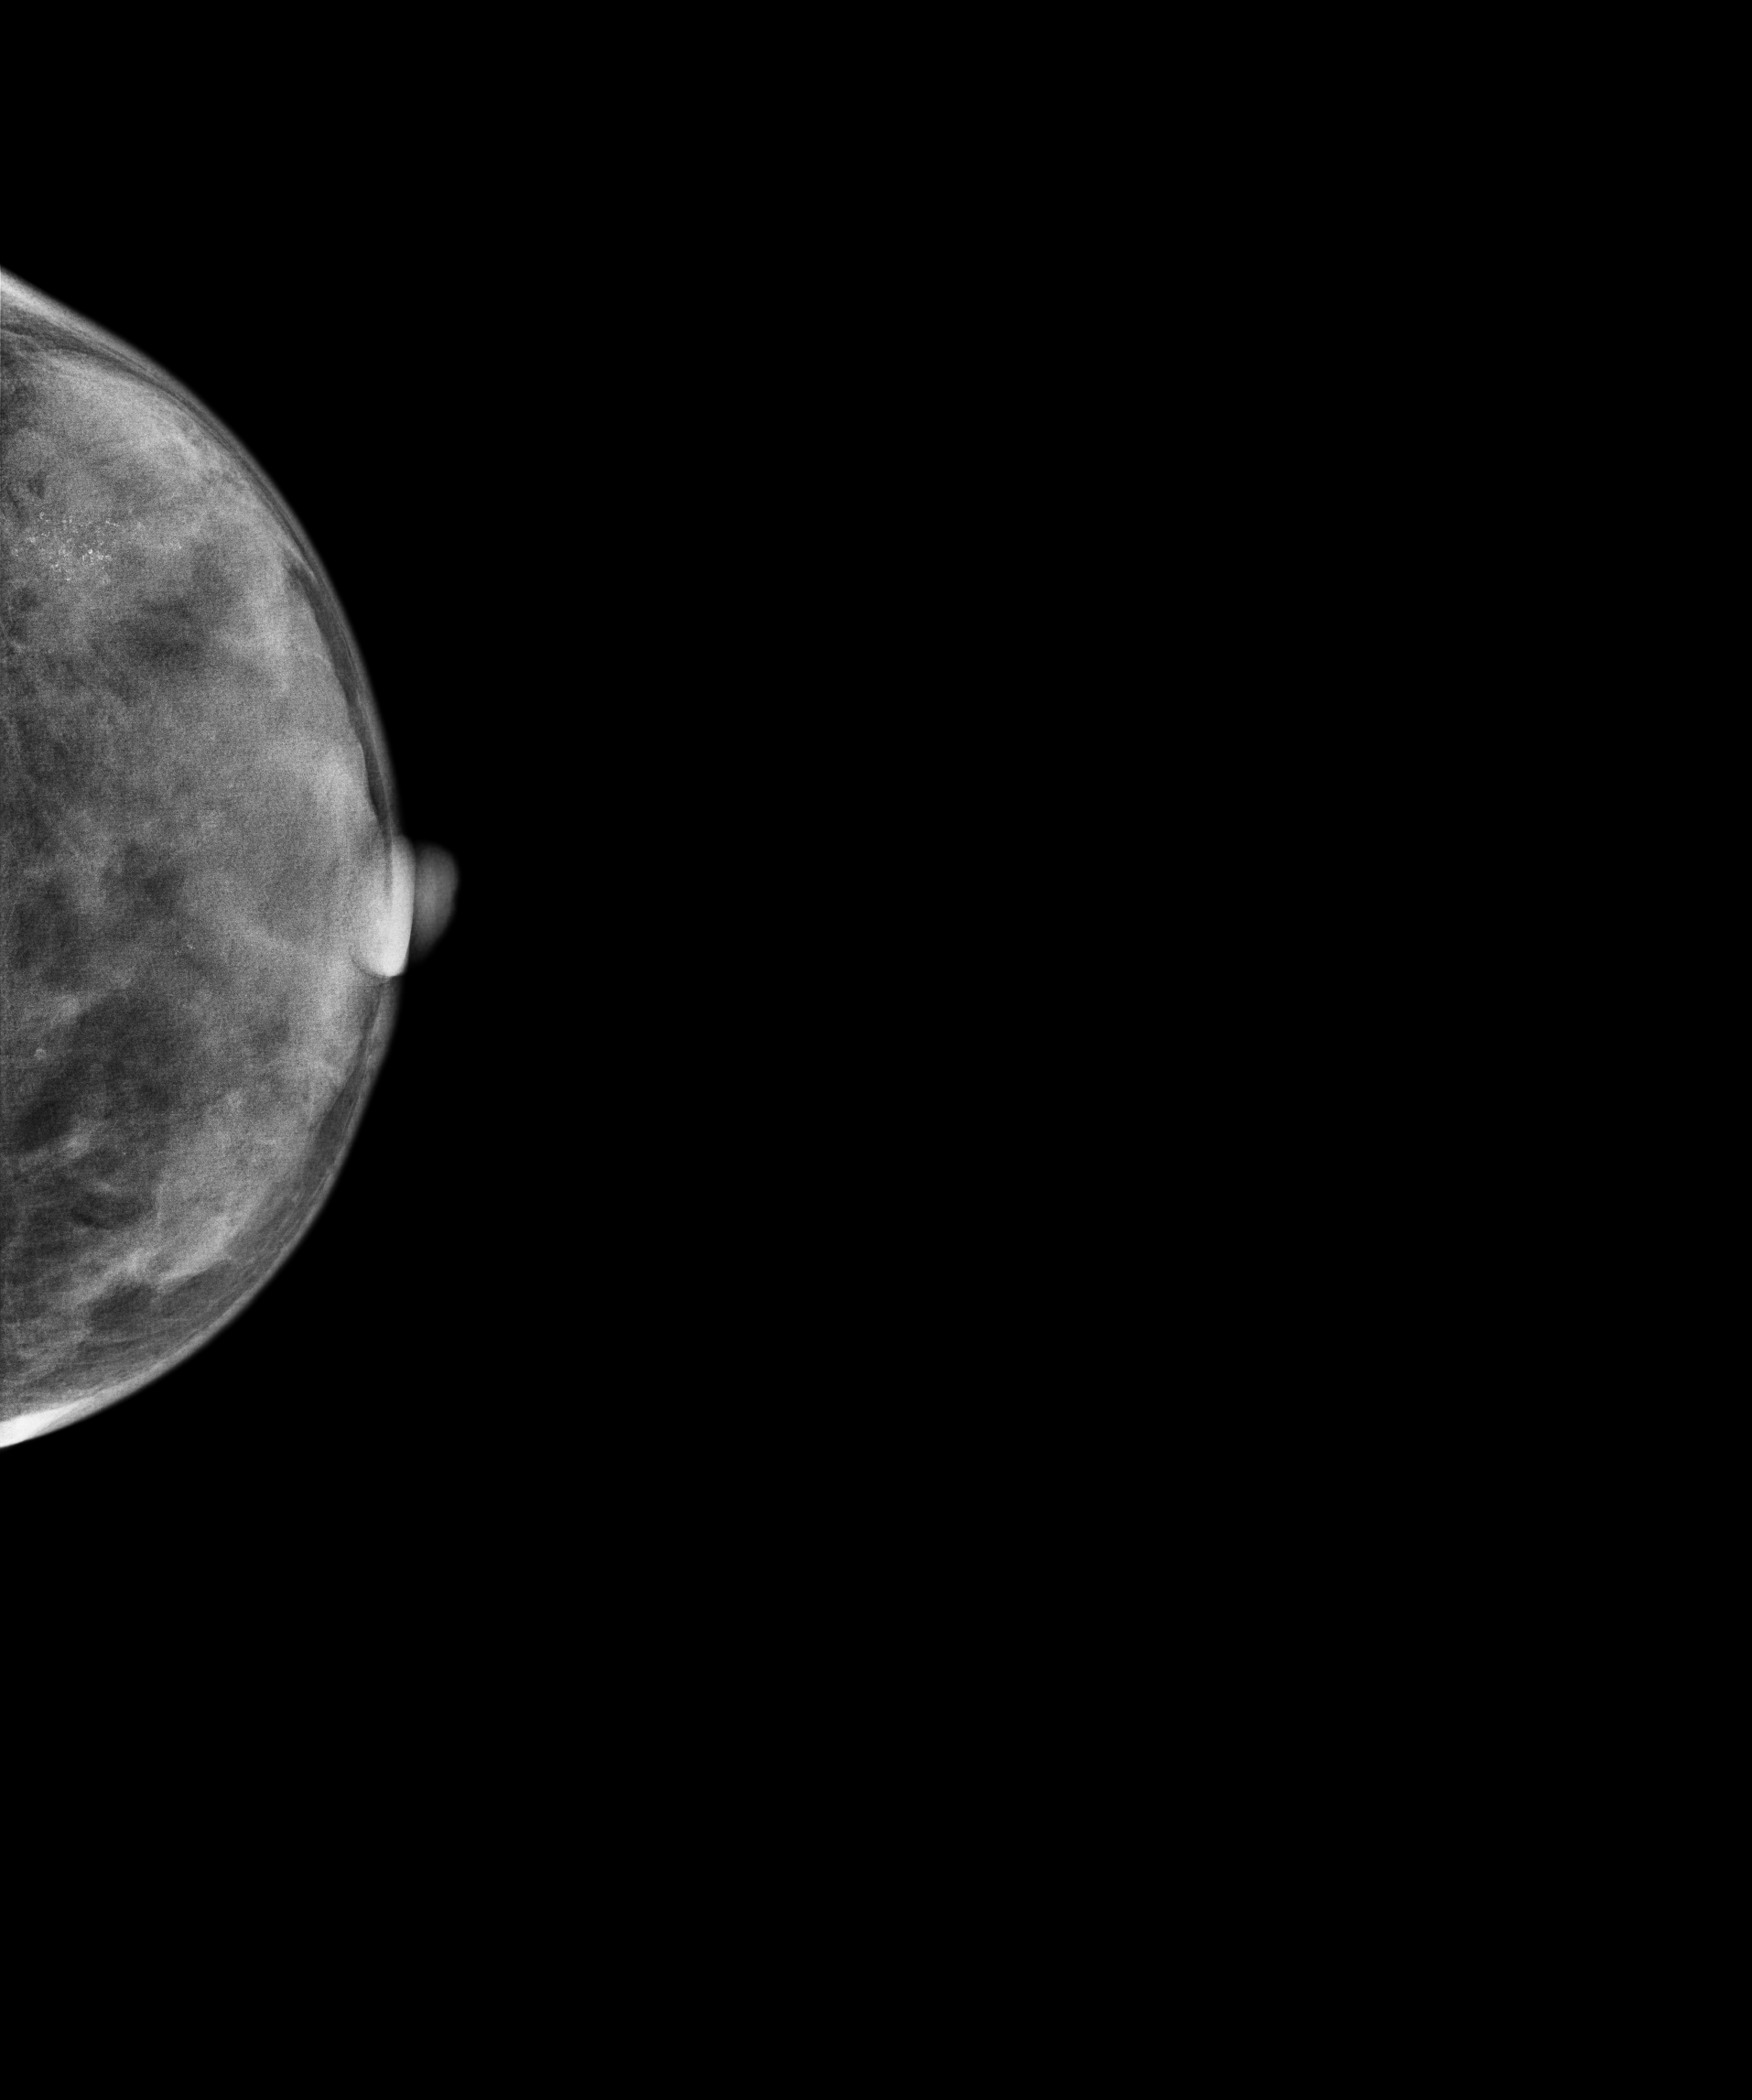
Left-breast mammogram, cranio-caudal. 46 y/o patient.
This breast has calcifications, biopsy-proven malignant. Molecular subtype: luminal A.